CC mammogram of the right breast. 54-year-old patient.
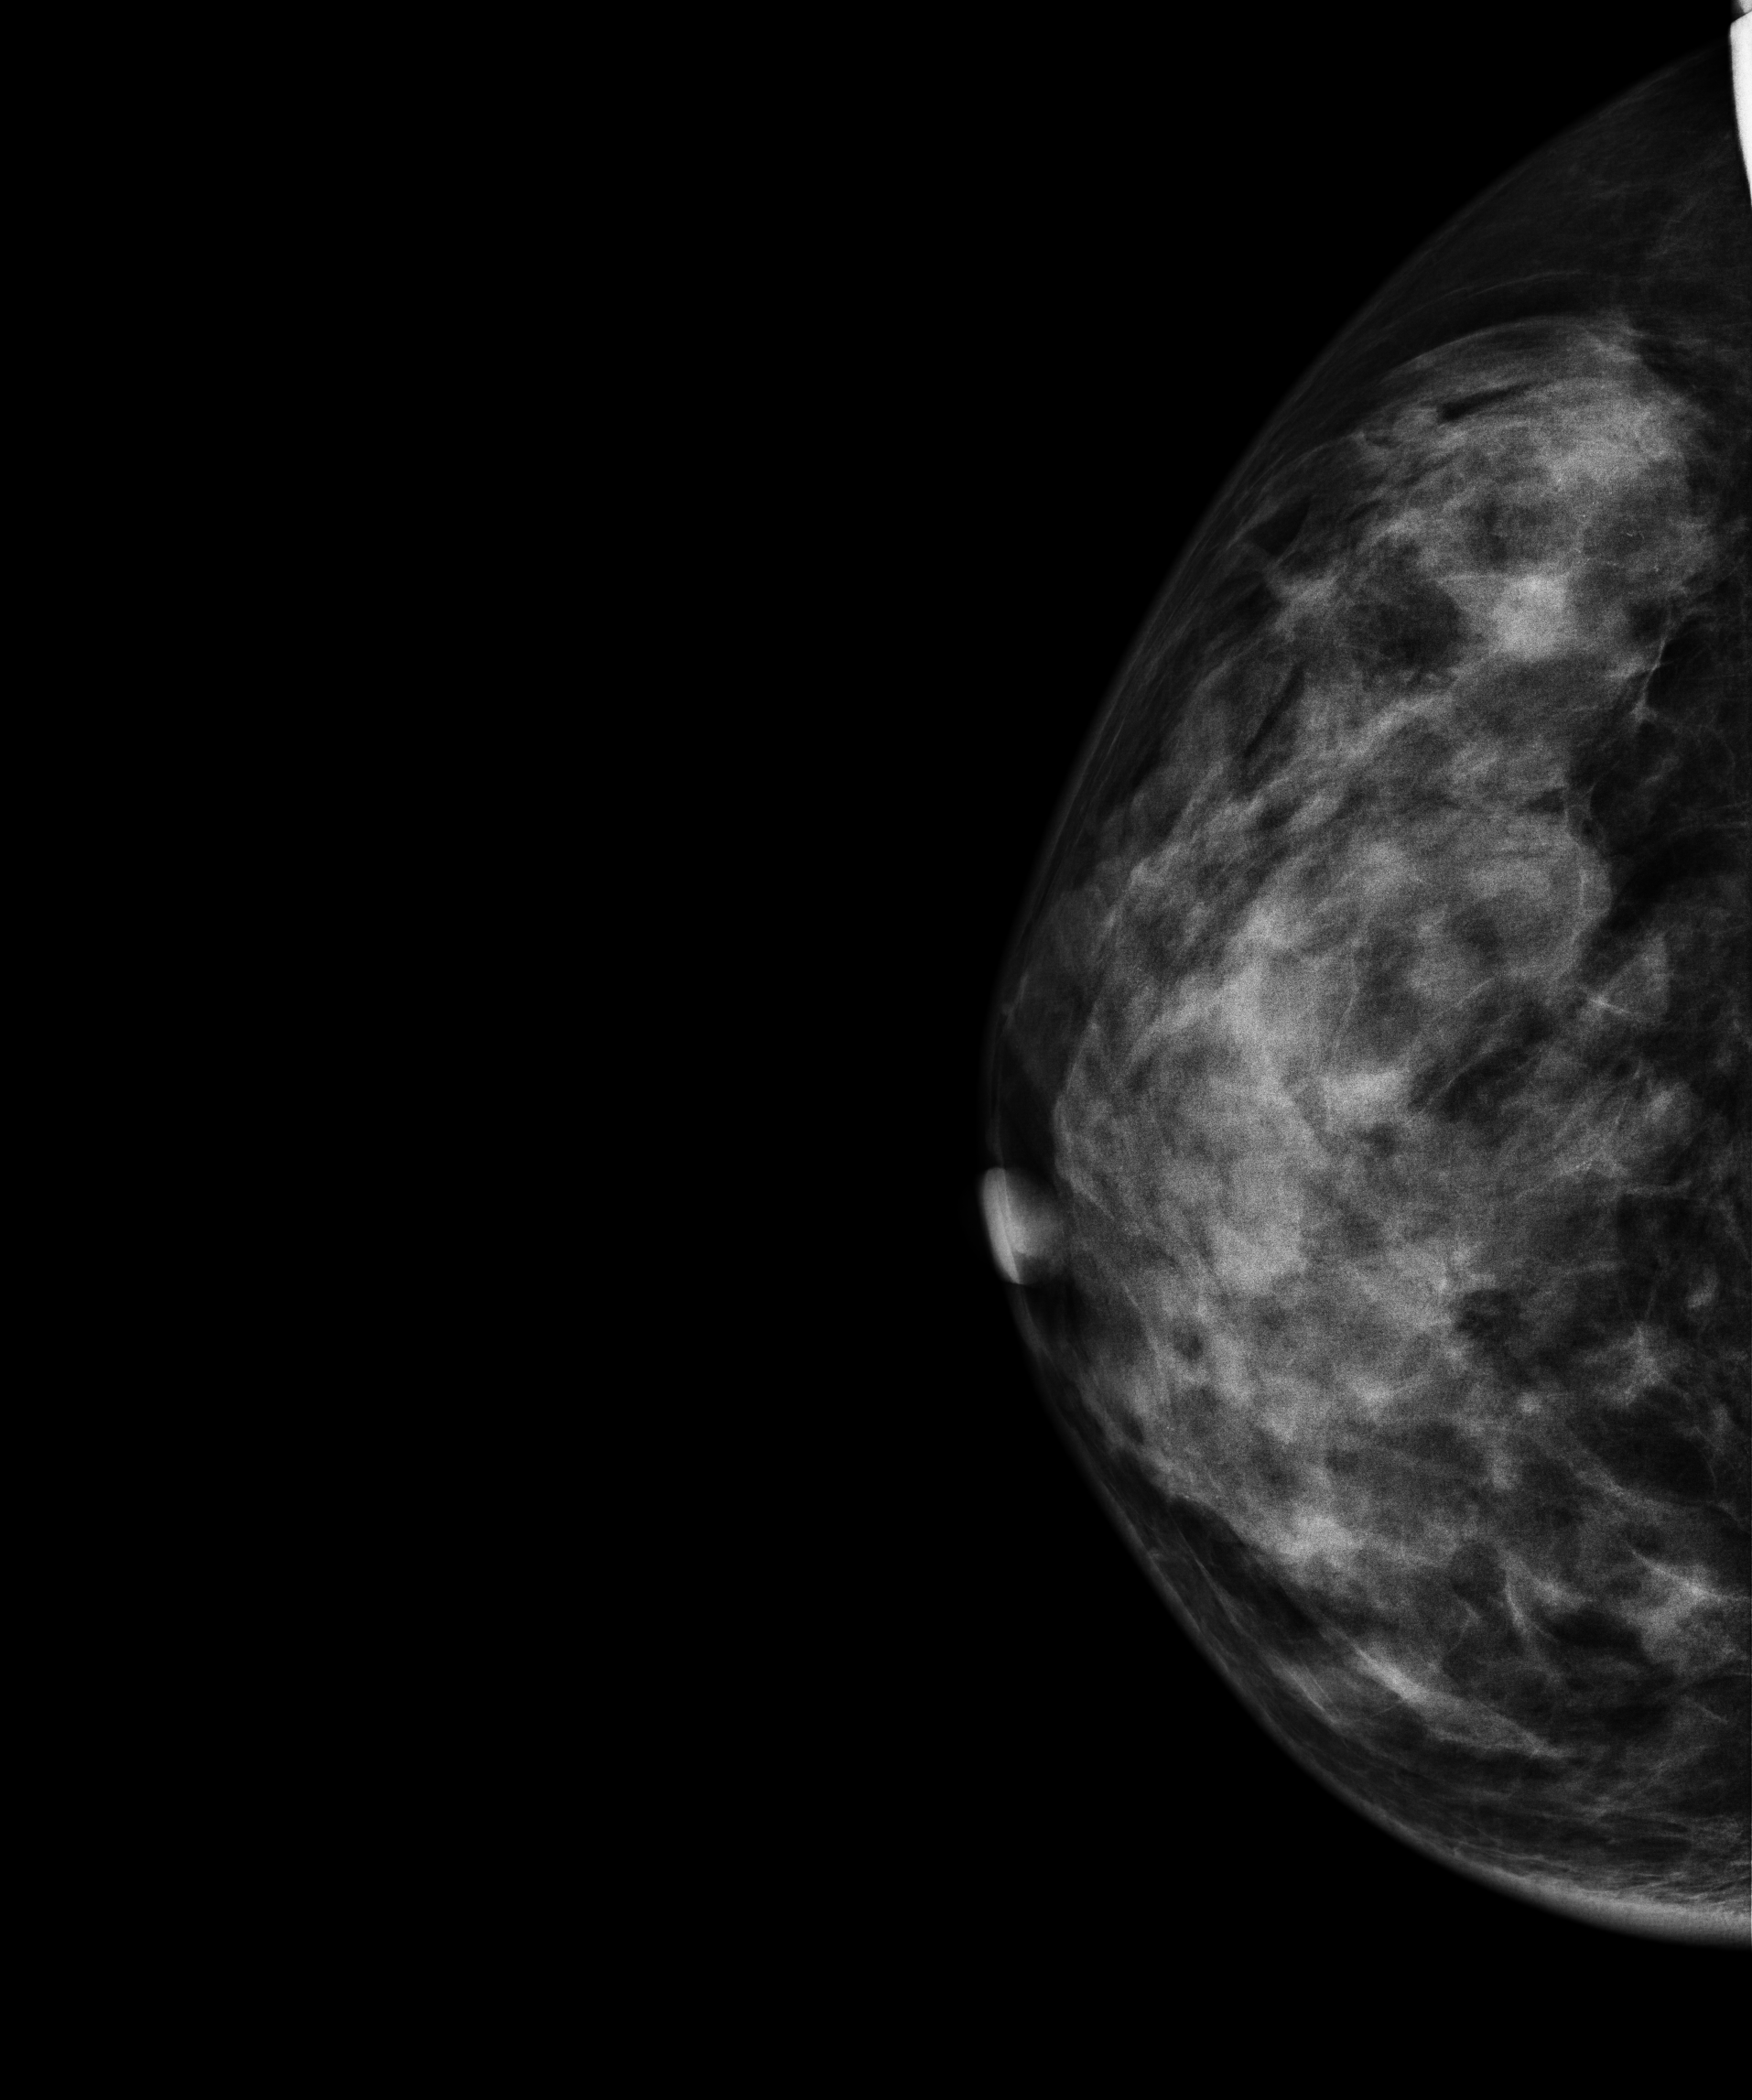
This breast has a mass and calcifications, biopsy-proven malignant. Molecular subtype: luminal B.